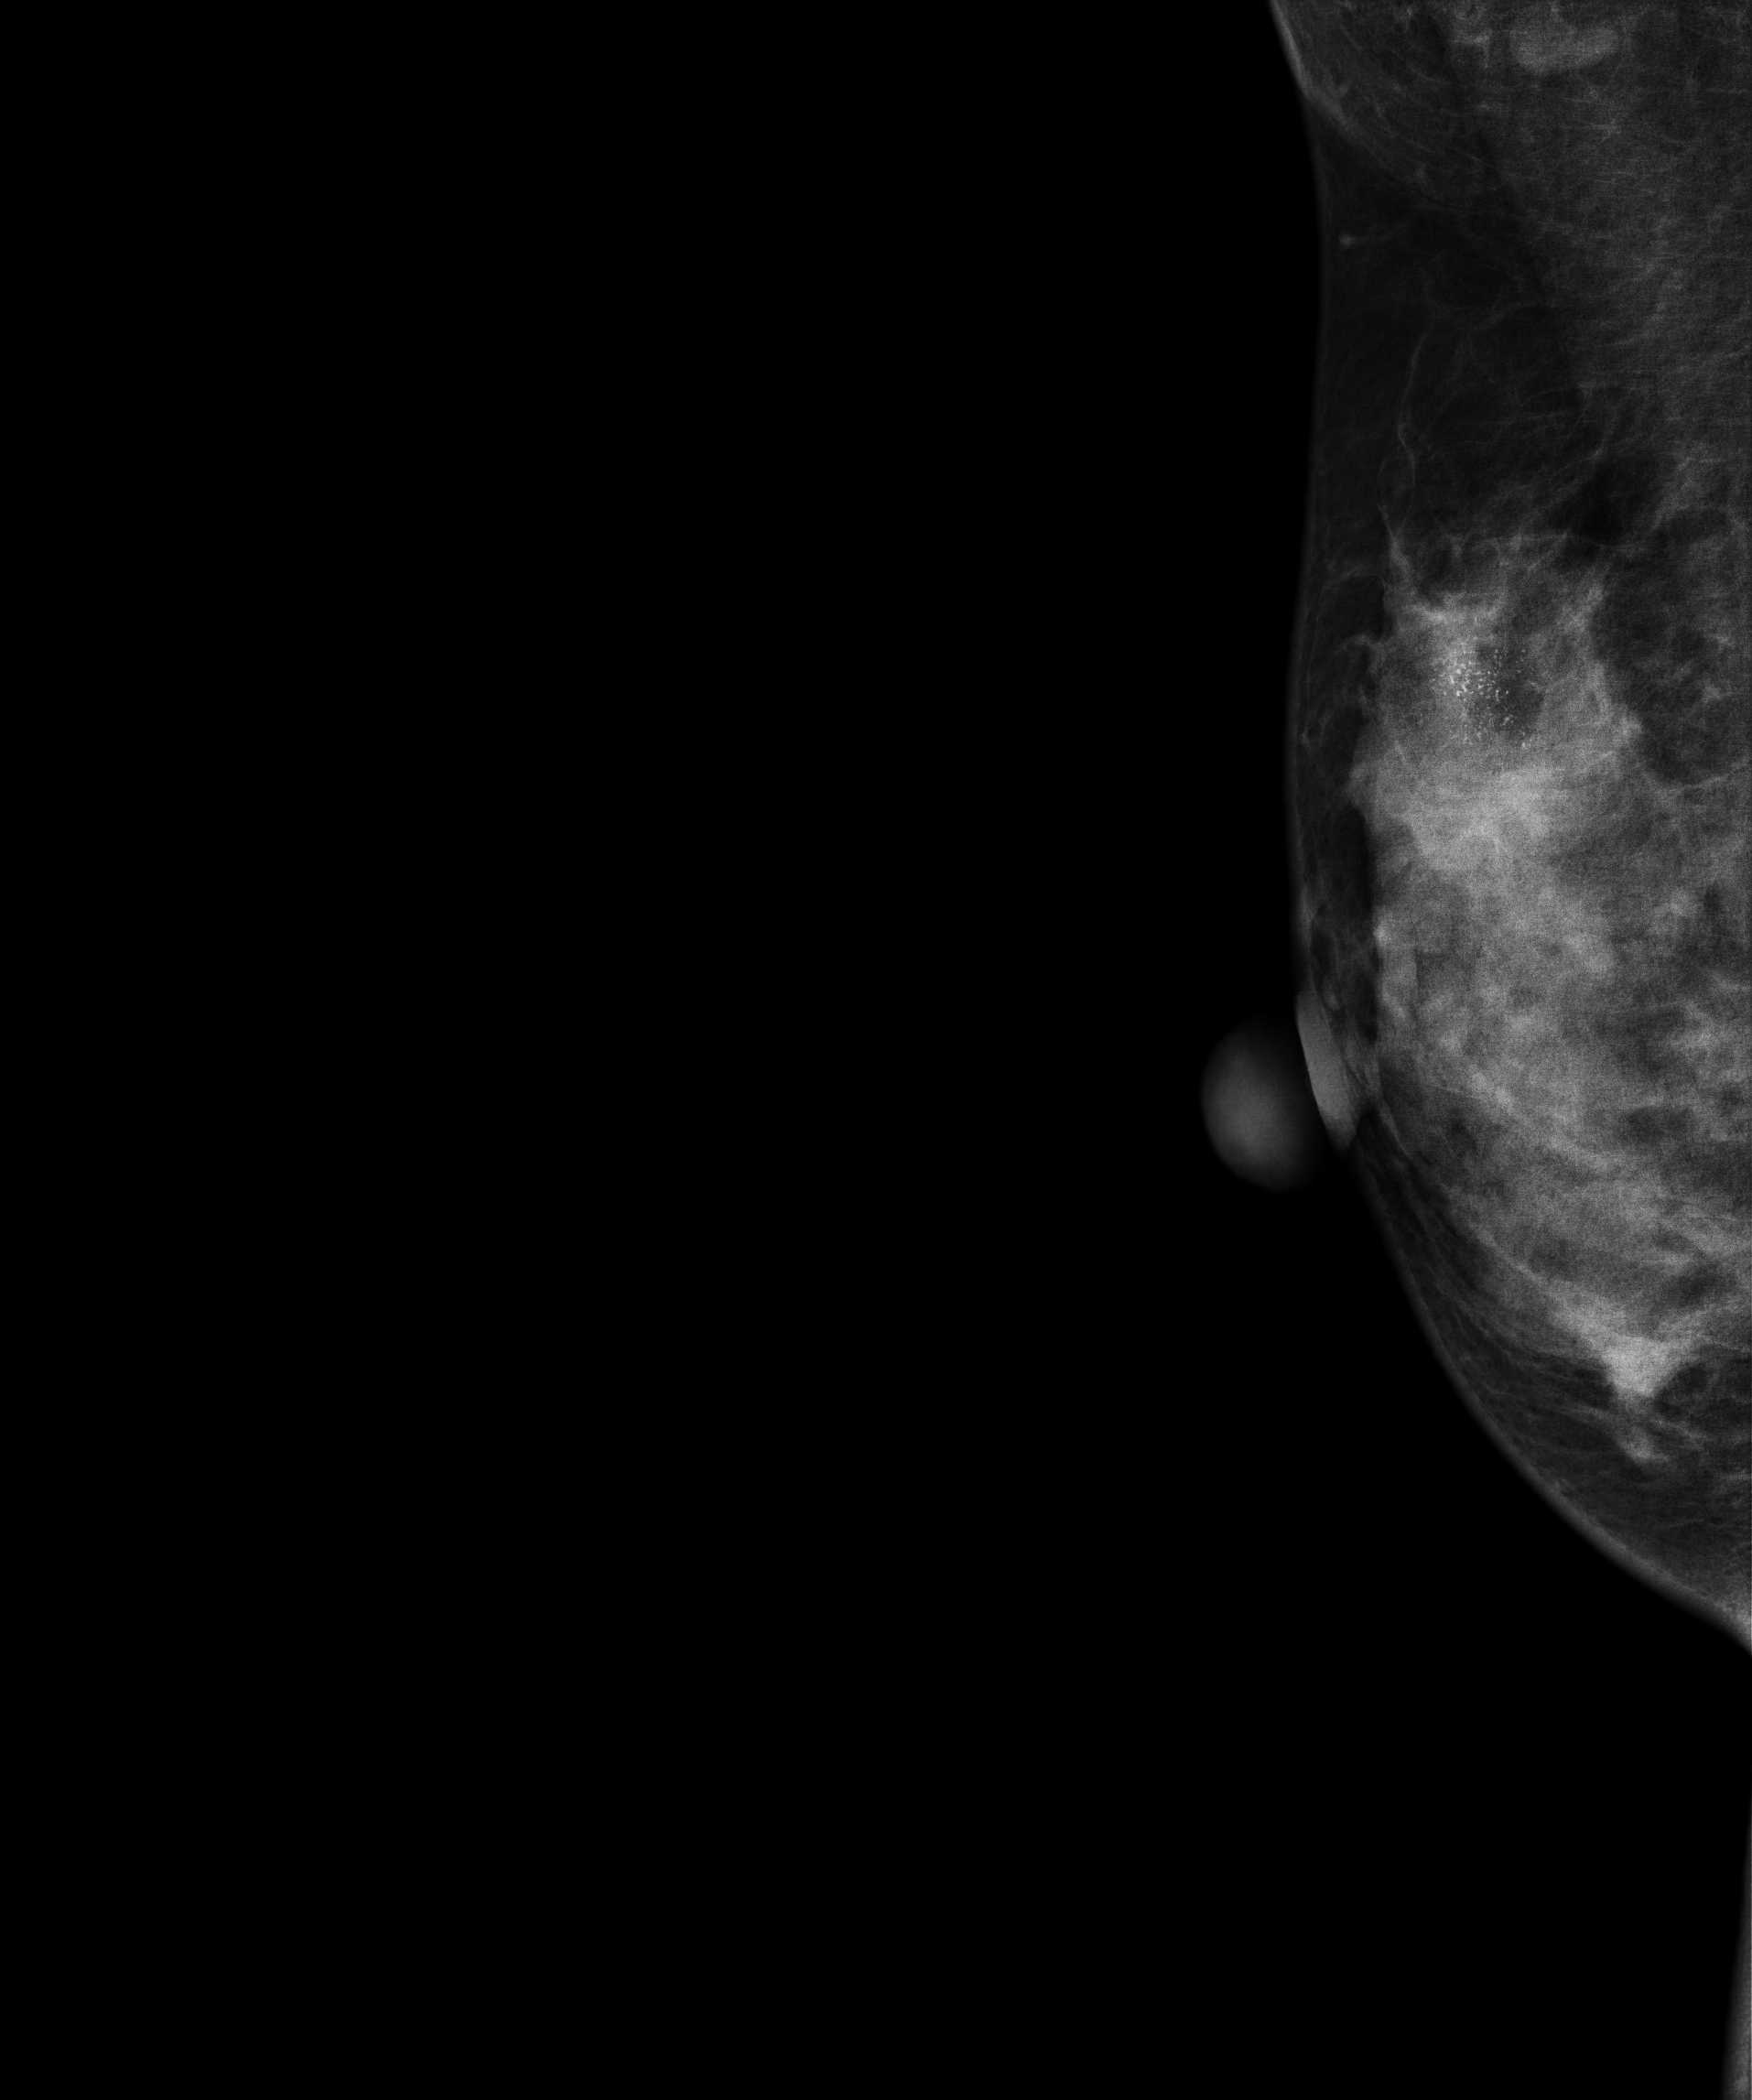
Digital mammography. Right breast, MLO projection. Patient age 38.
This breast has calcifications, pathology-confirmed malignant. Molecular subtype: luminal B.